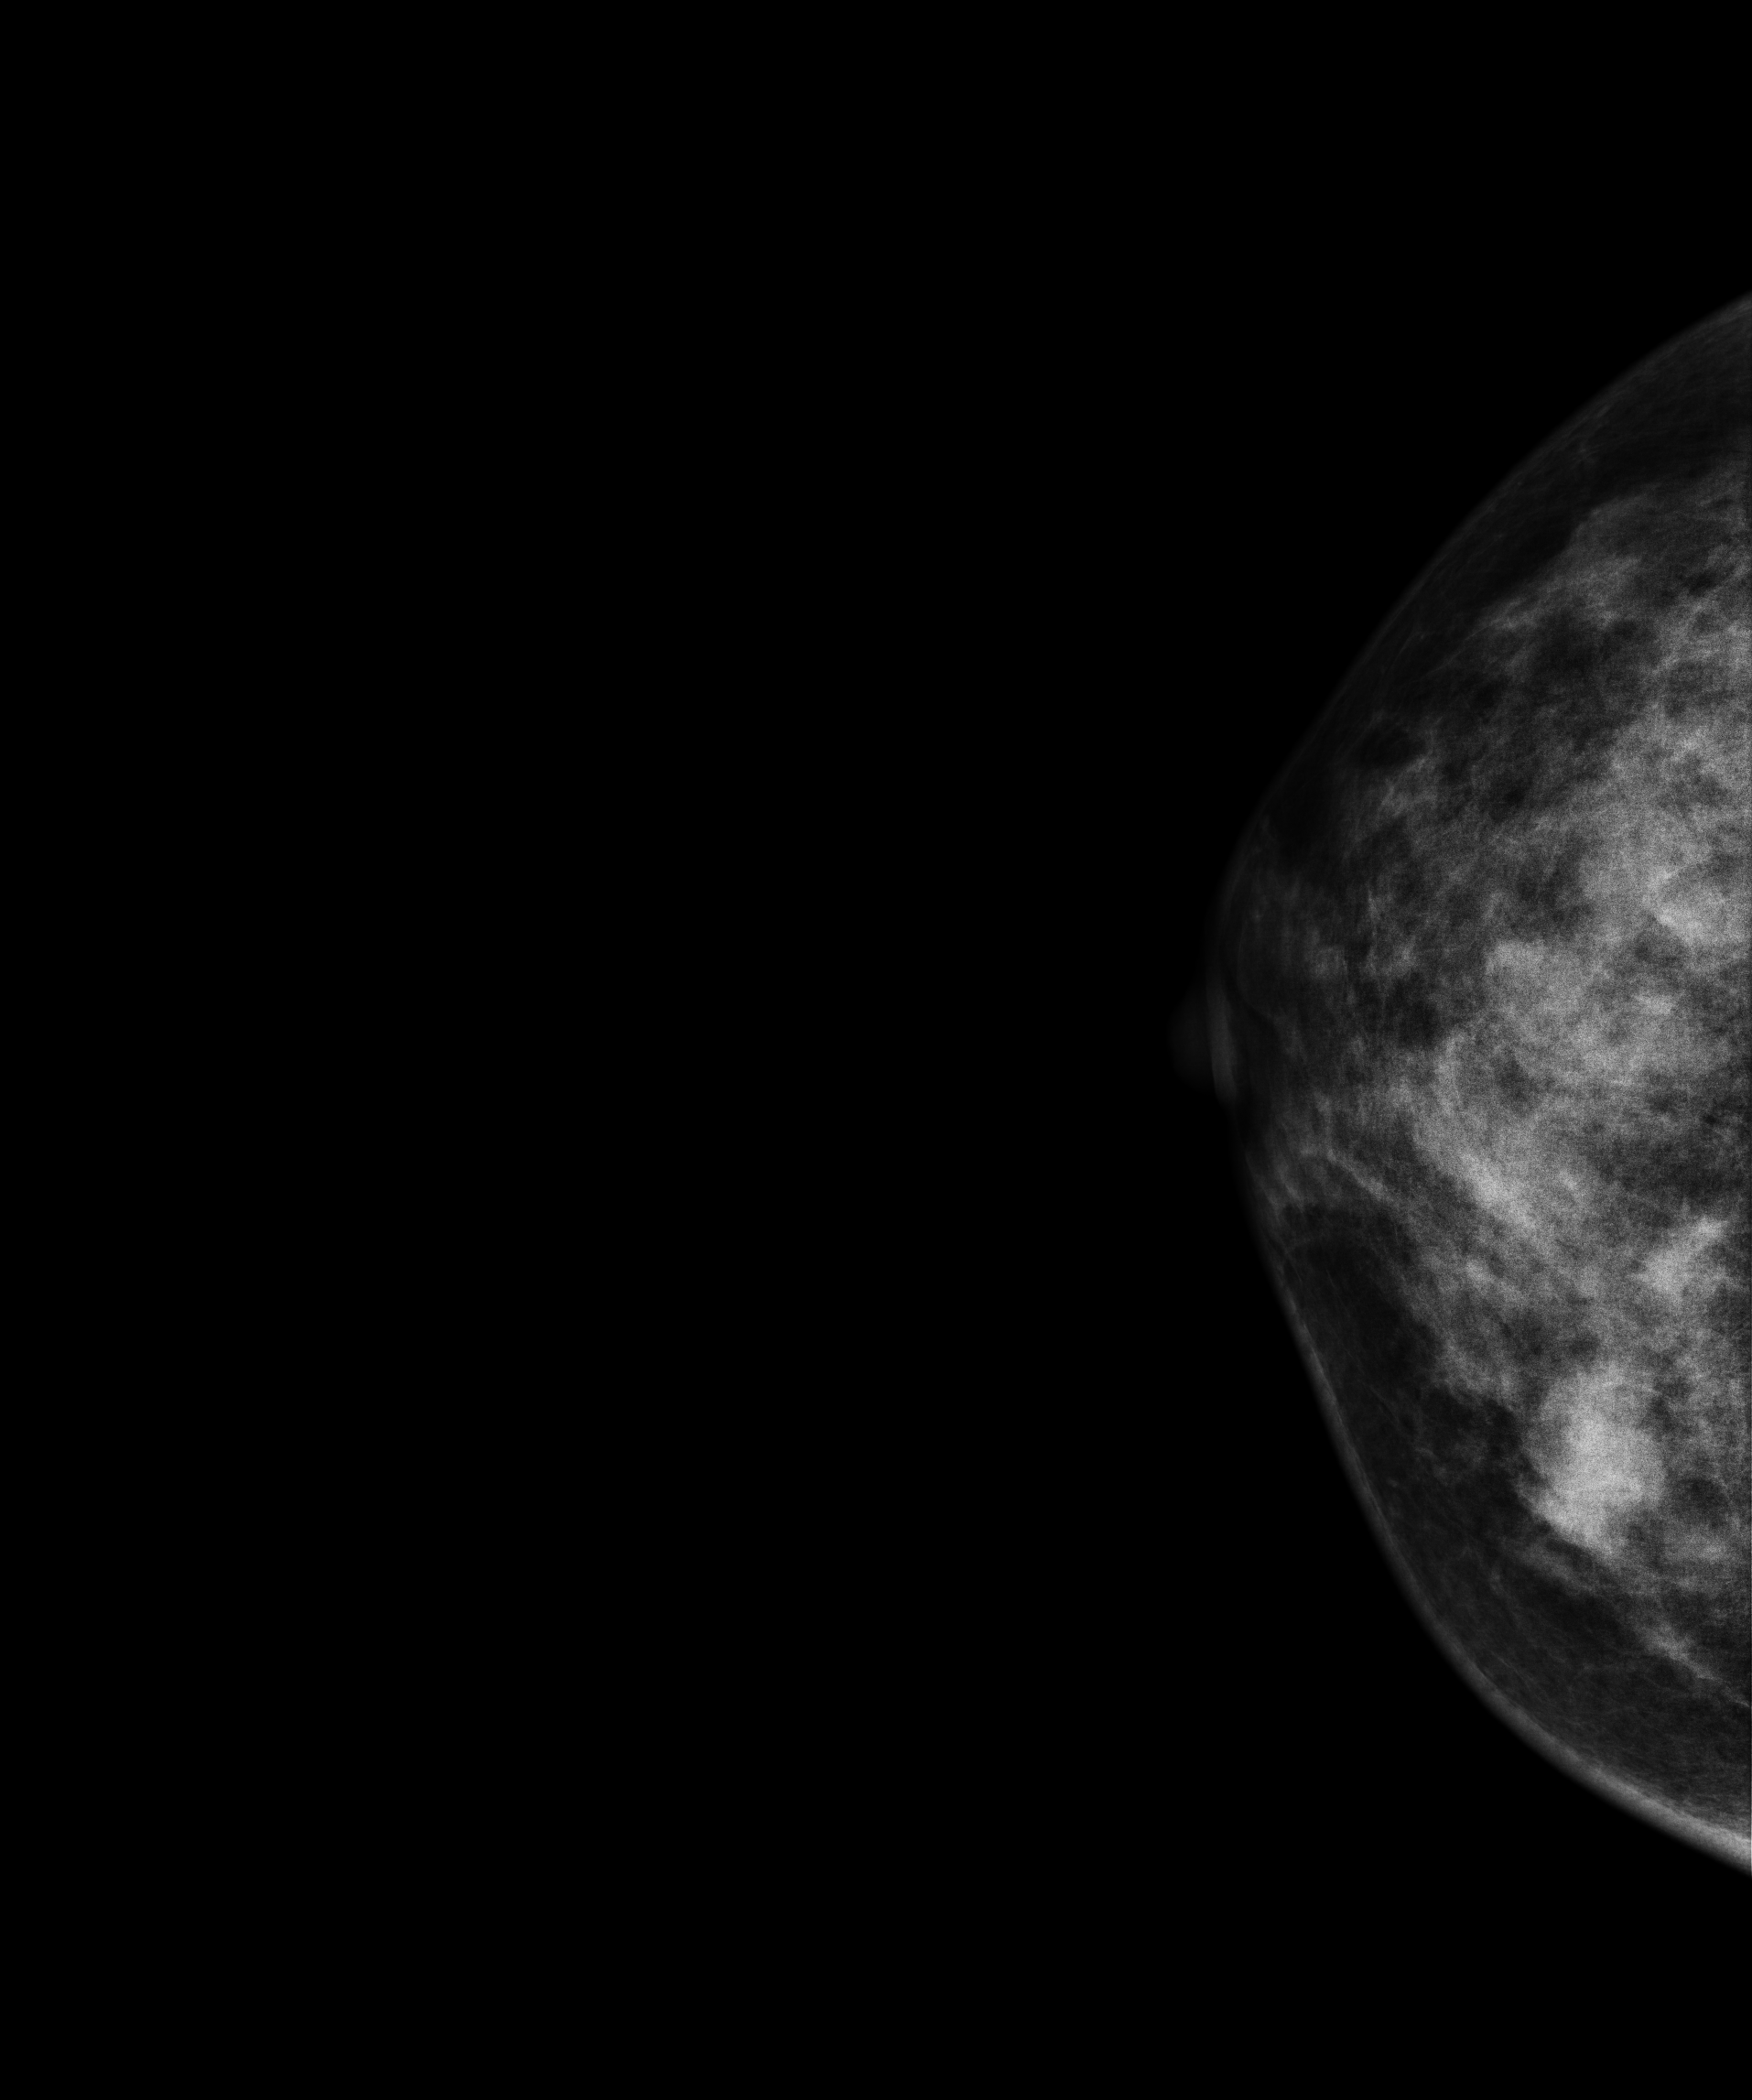
Mammogram — right CC. 50 y/o patient.
This breast has a mass, pathology-confirmed malignant. Molecular subtype: luminal A.